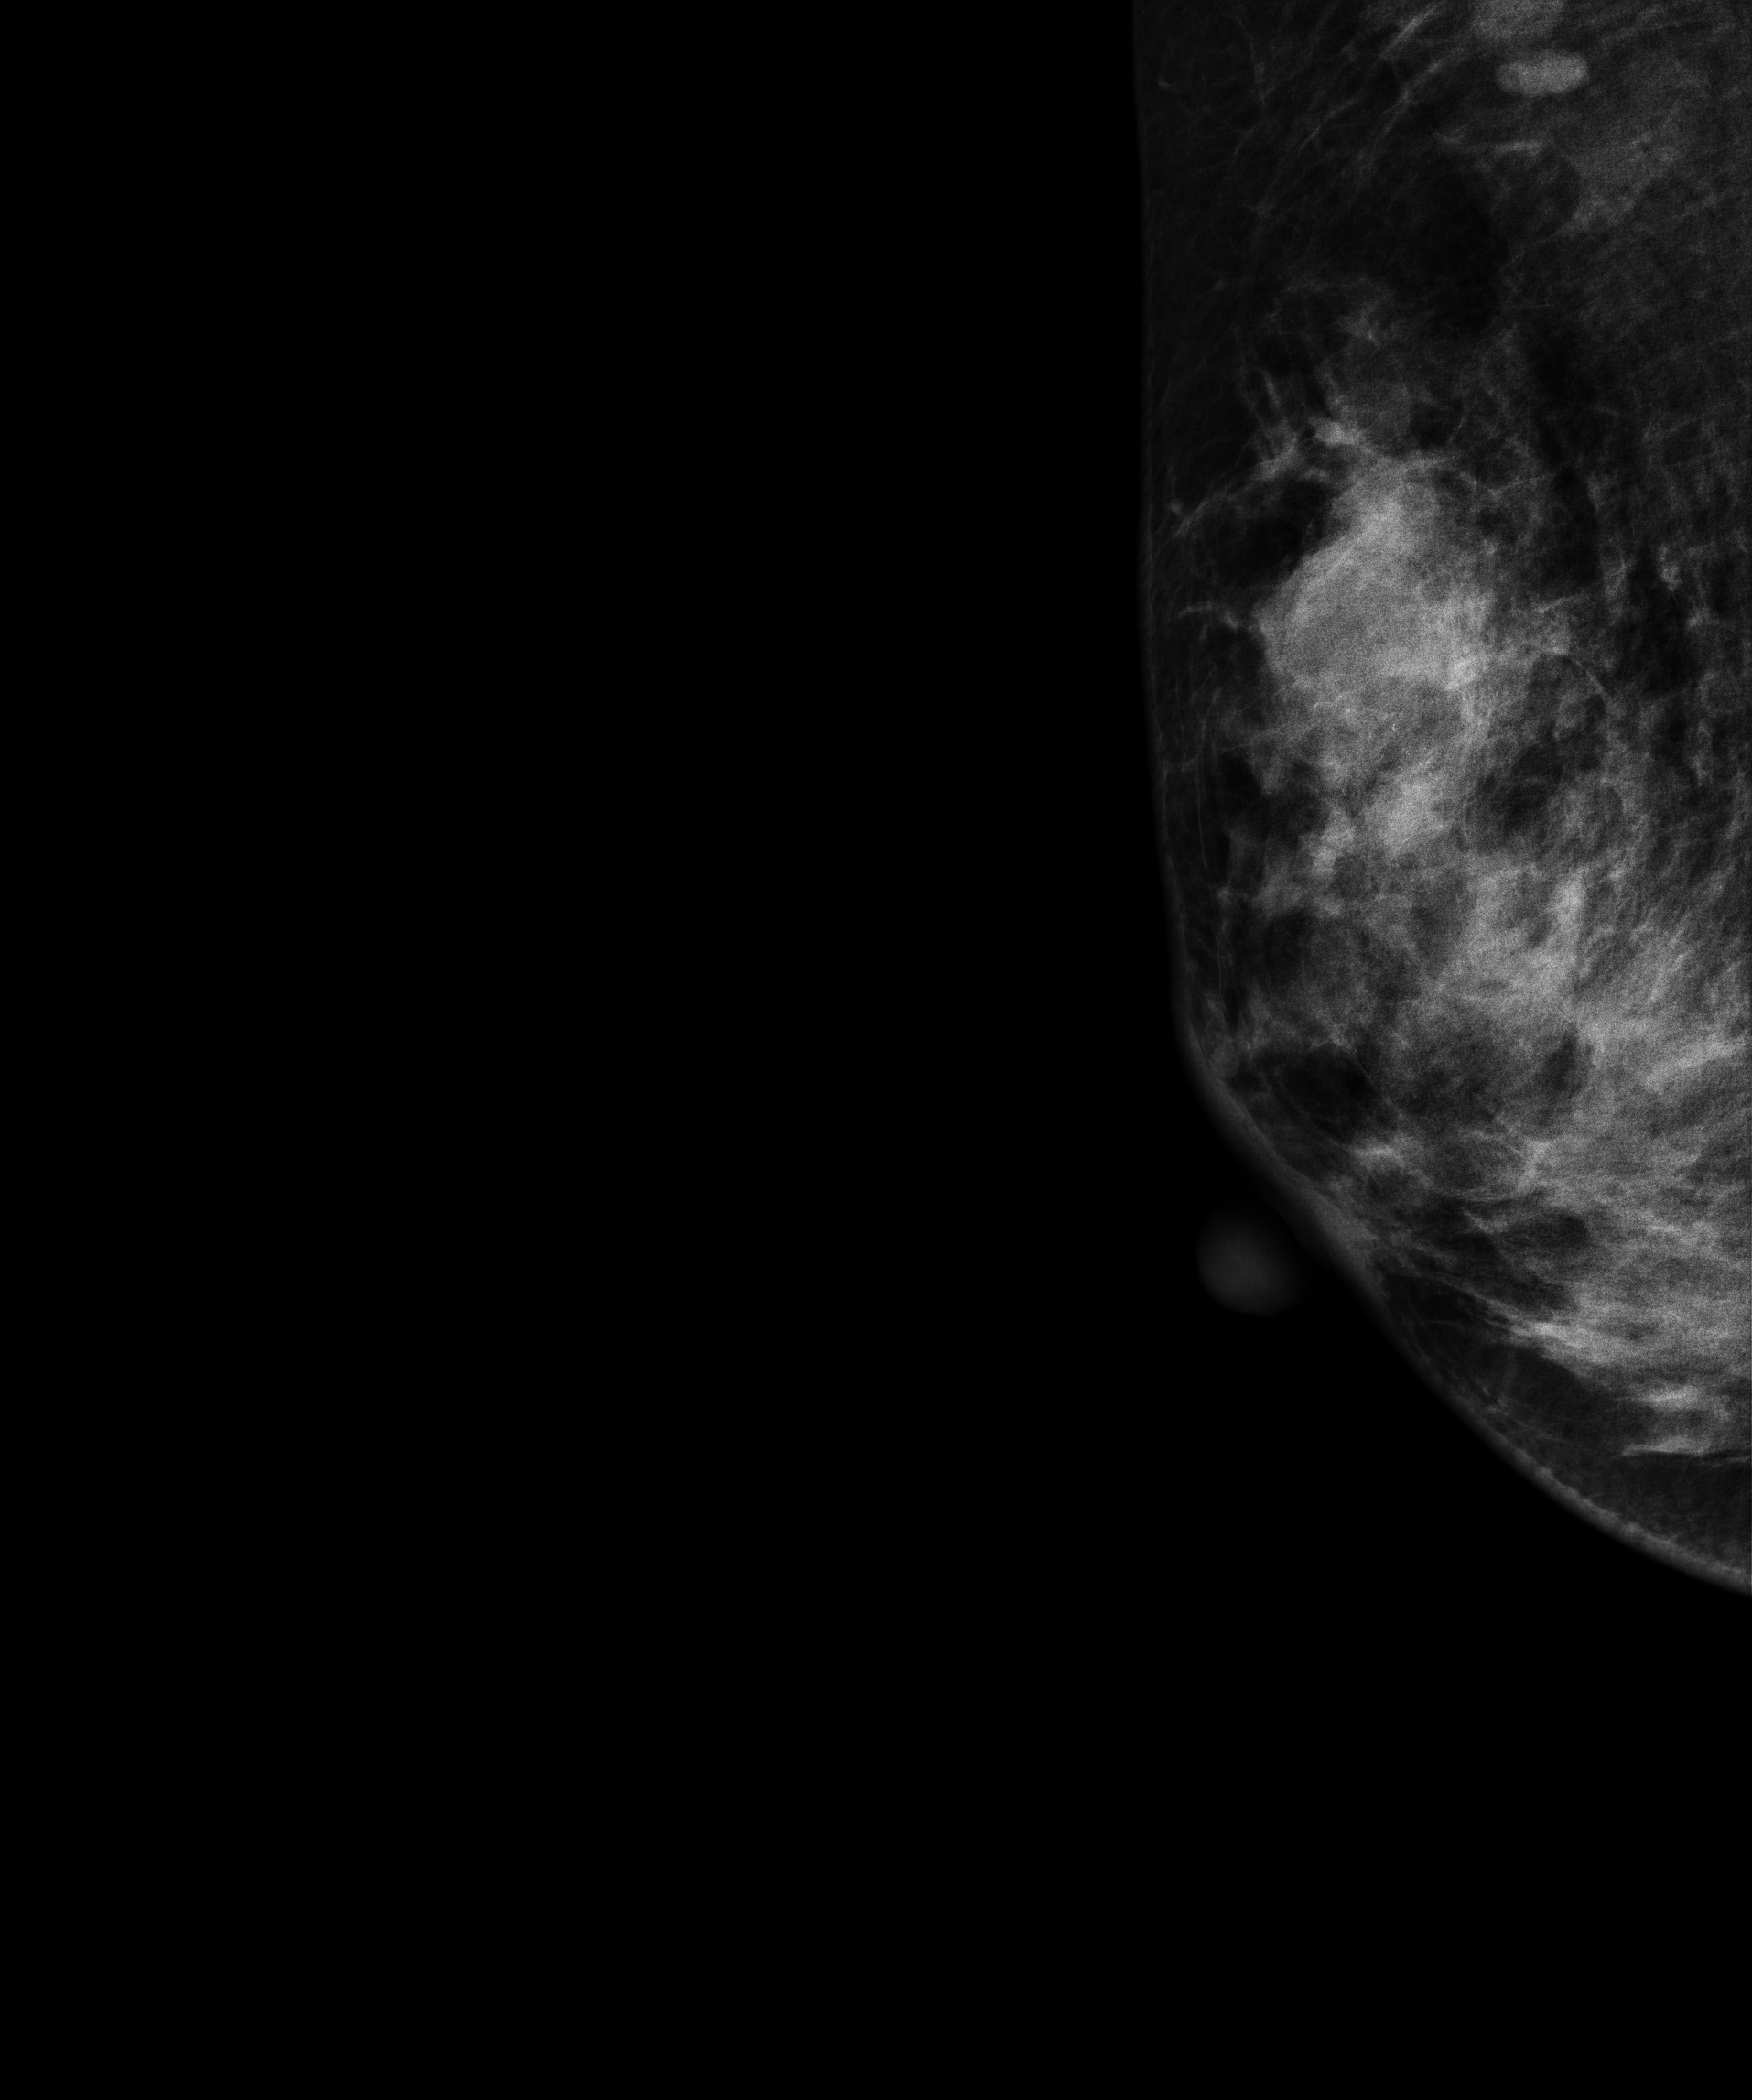
Digital mammography. Right breast, MLO projection. 43 y/o patient.
This breast has a mass and calcifications, biopsy-confirmed malignant.